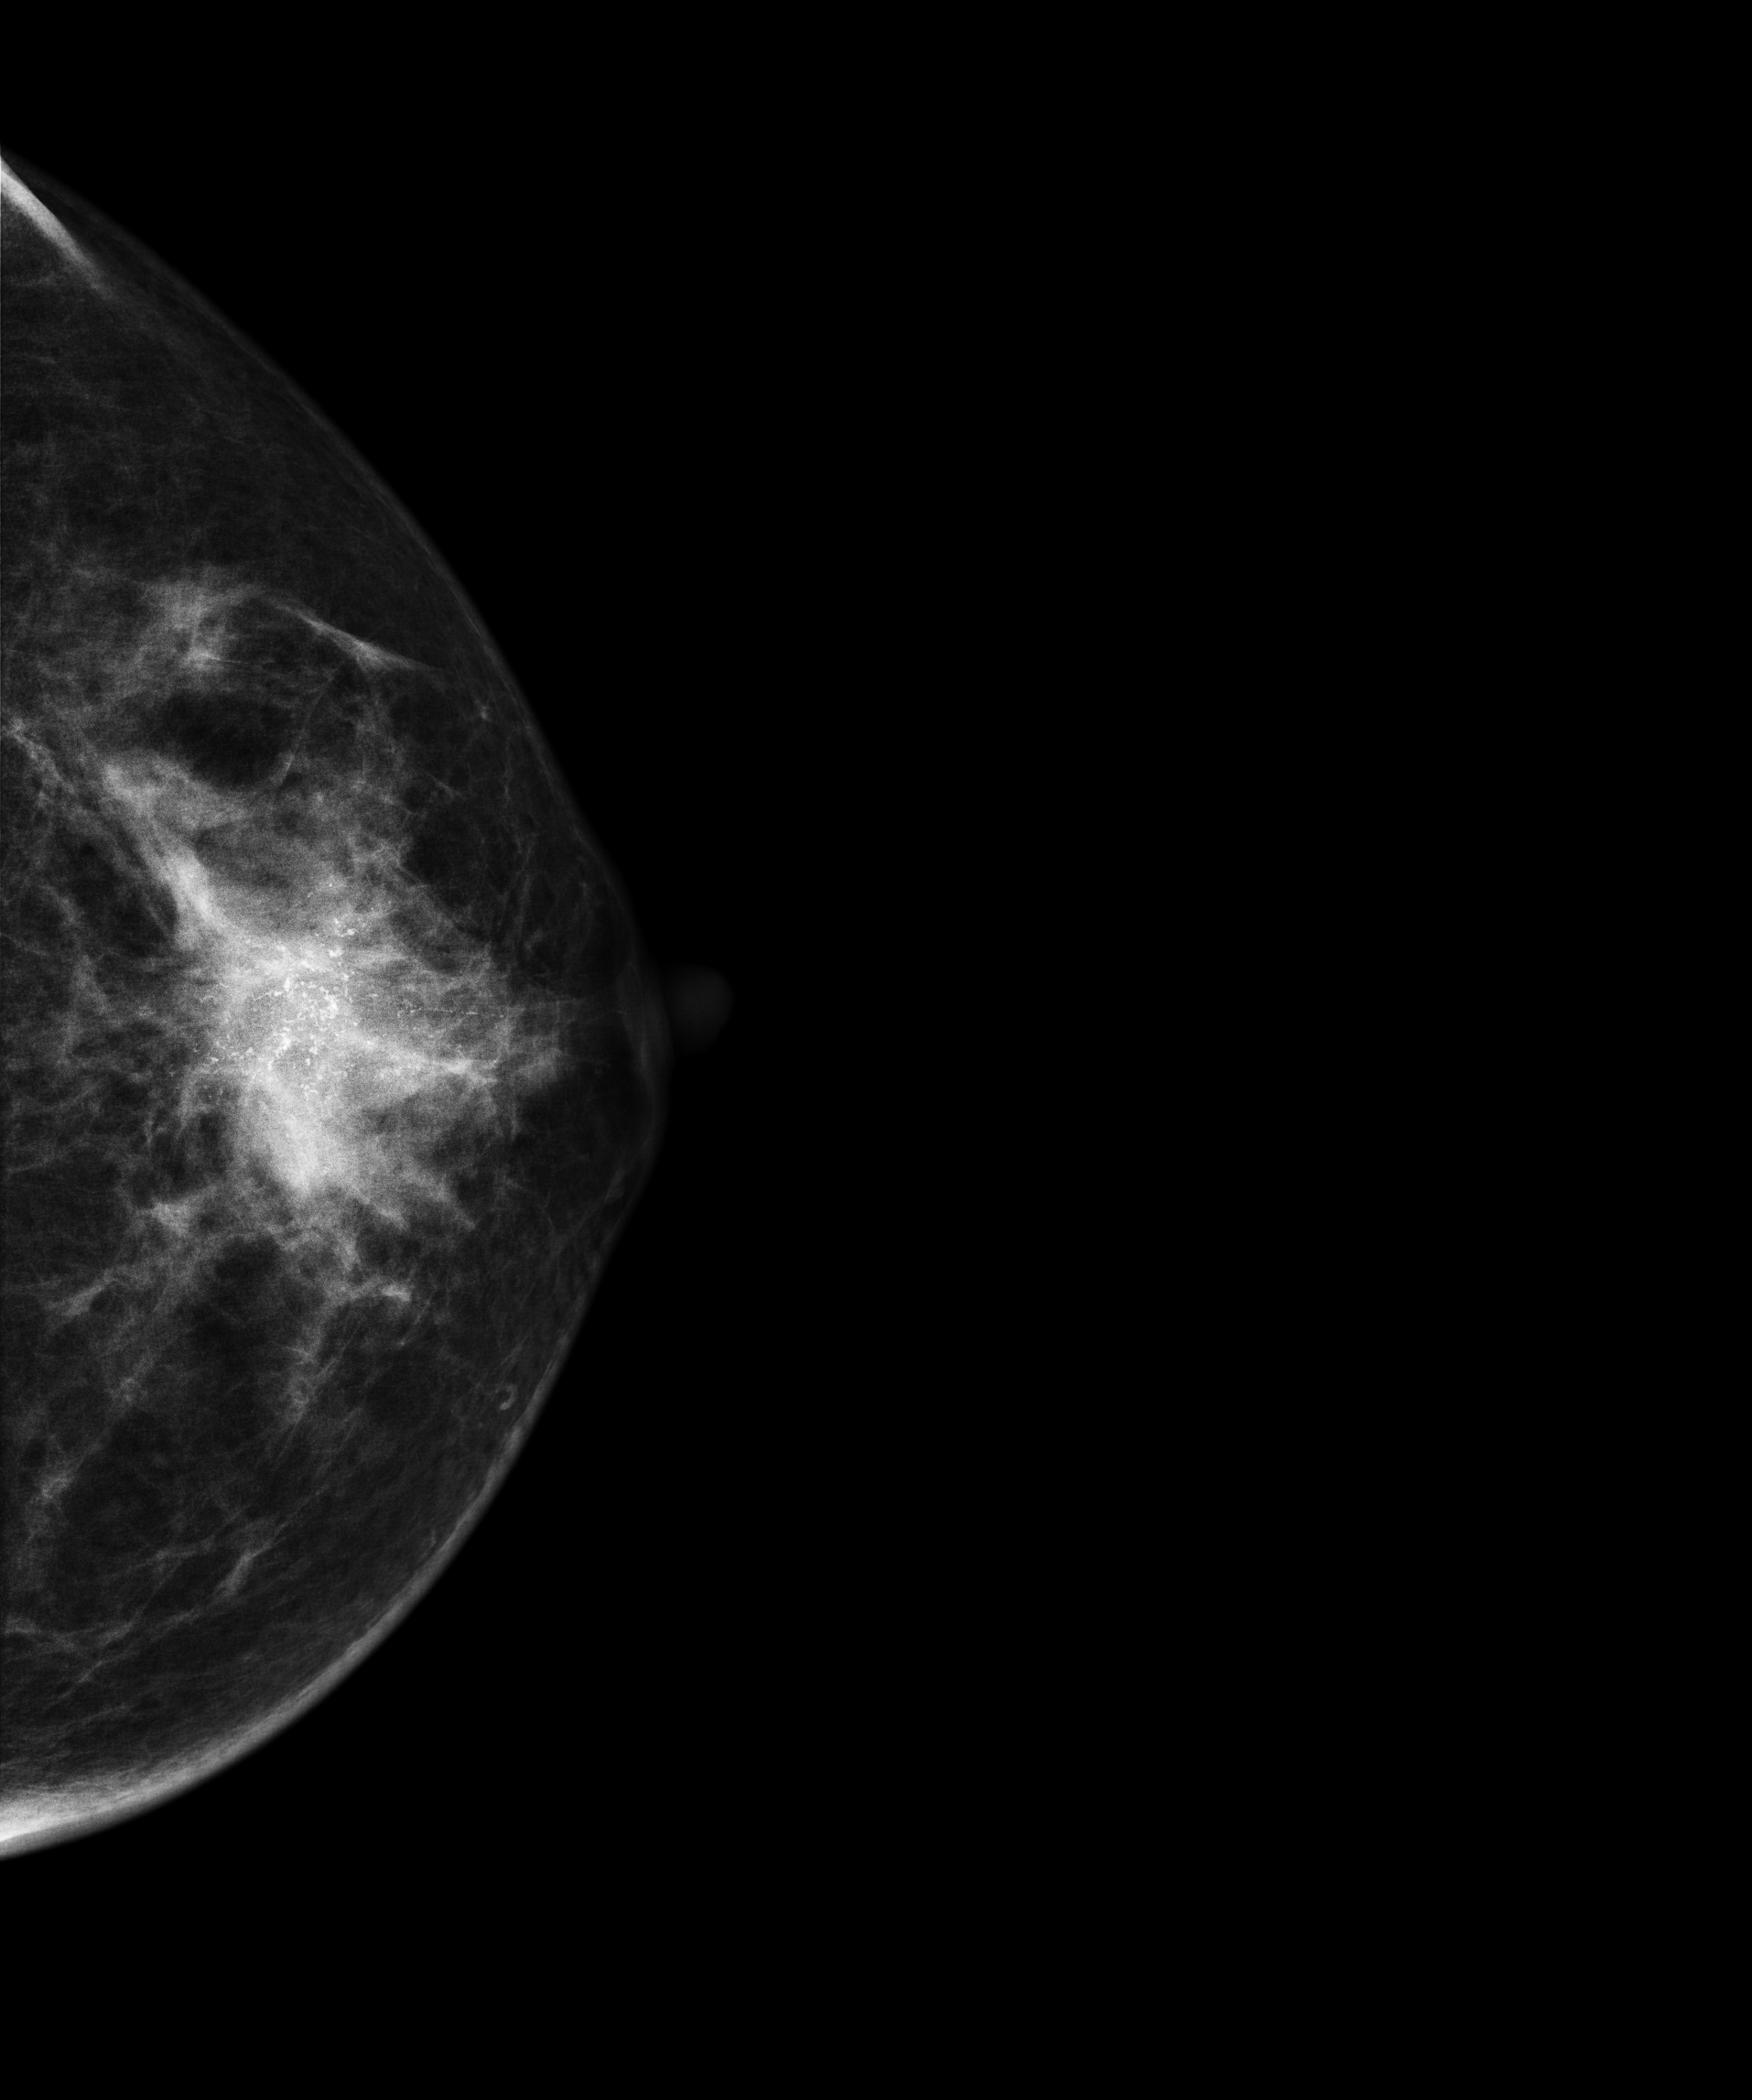
Mammogram, left breast, cranio-caudal view. Patient age 42.
This breast has a mass and calcifications, biopsy-proven malignant. Molecular subtype: HER2-enriched.